Cranio-caudal mammogram of the right breast. 55 y/o patient.
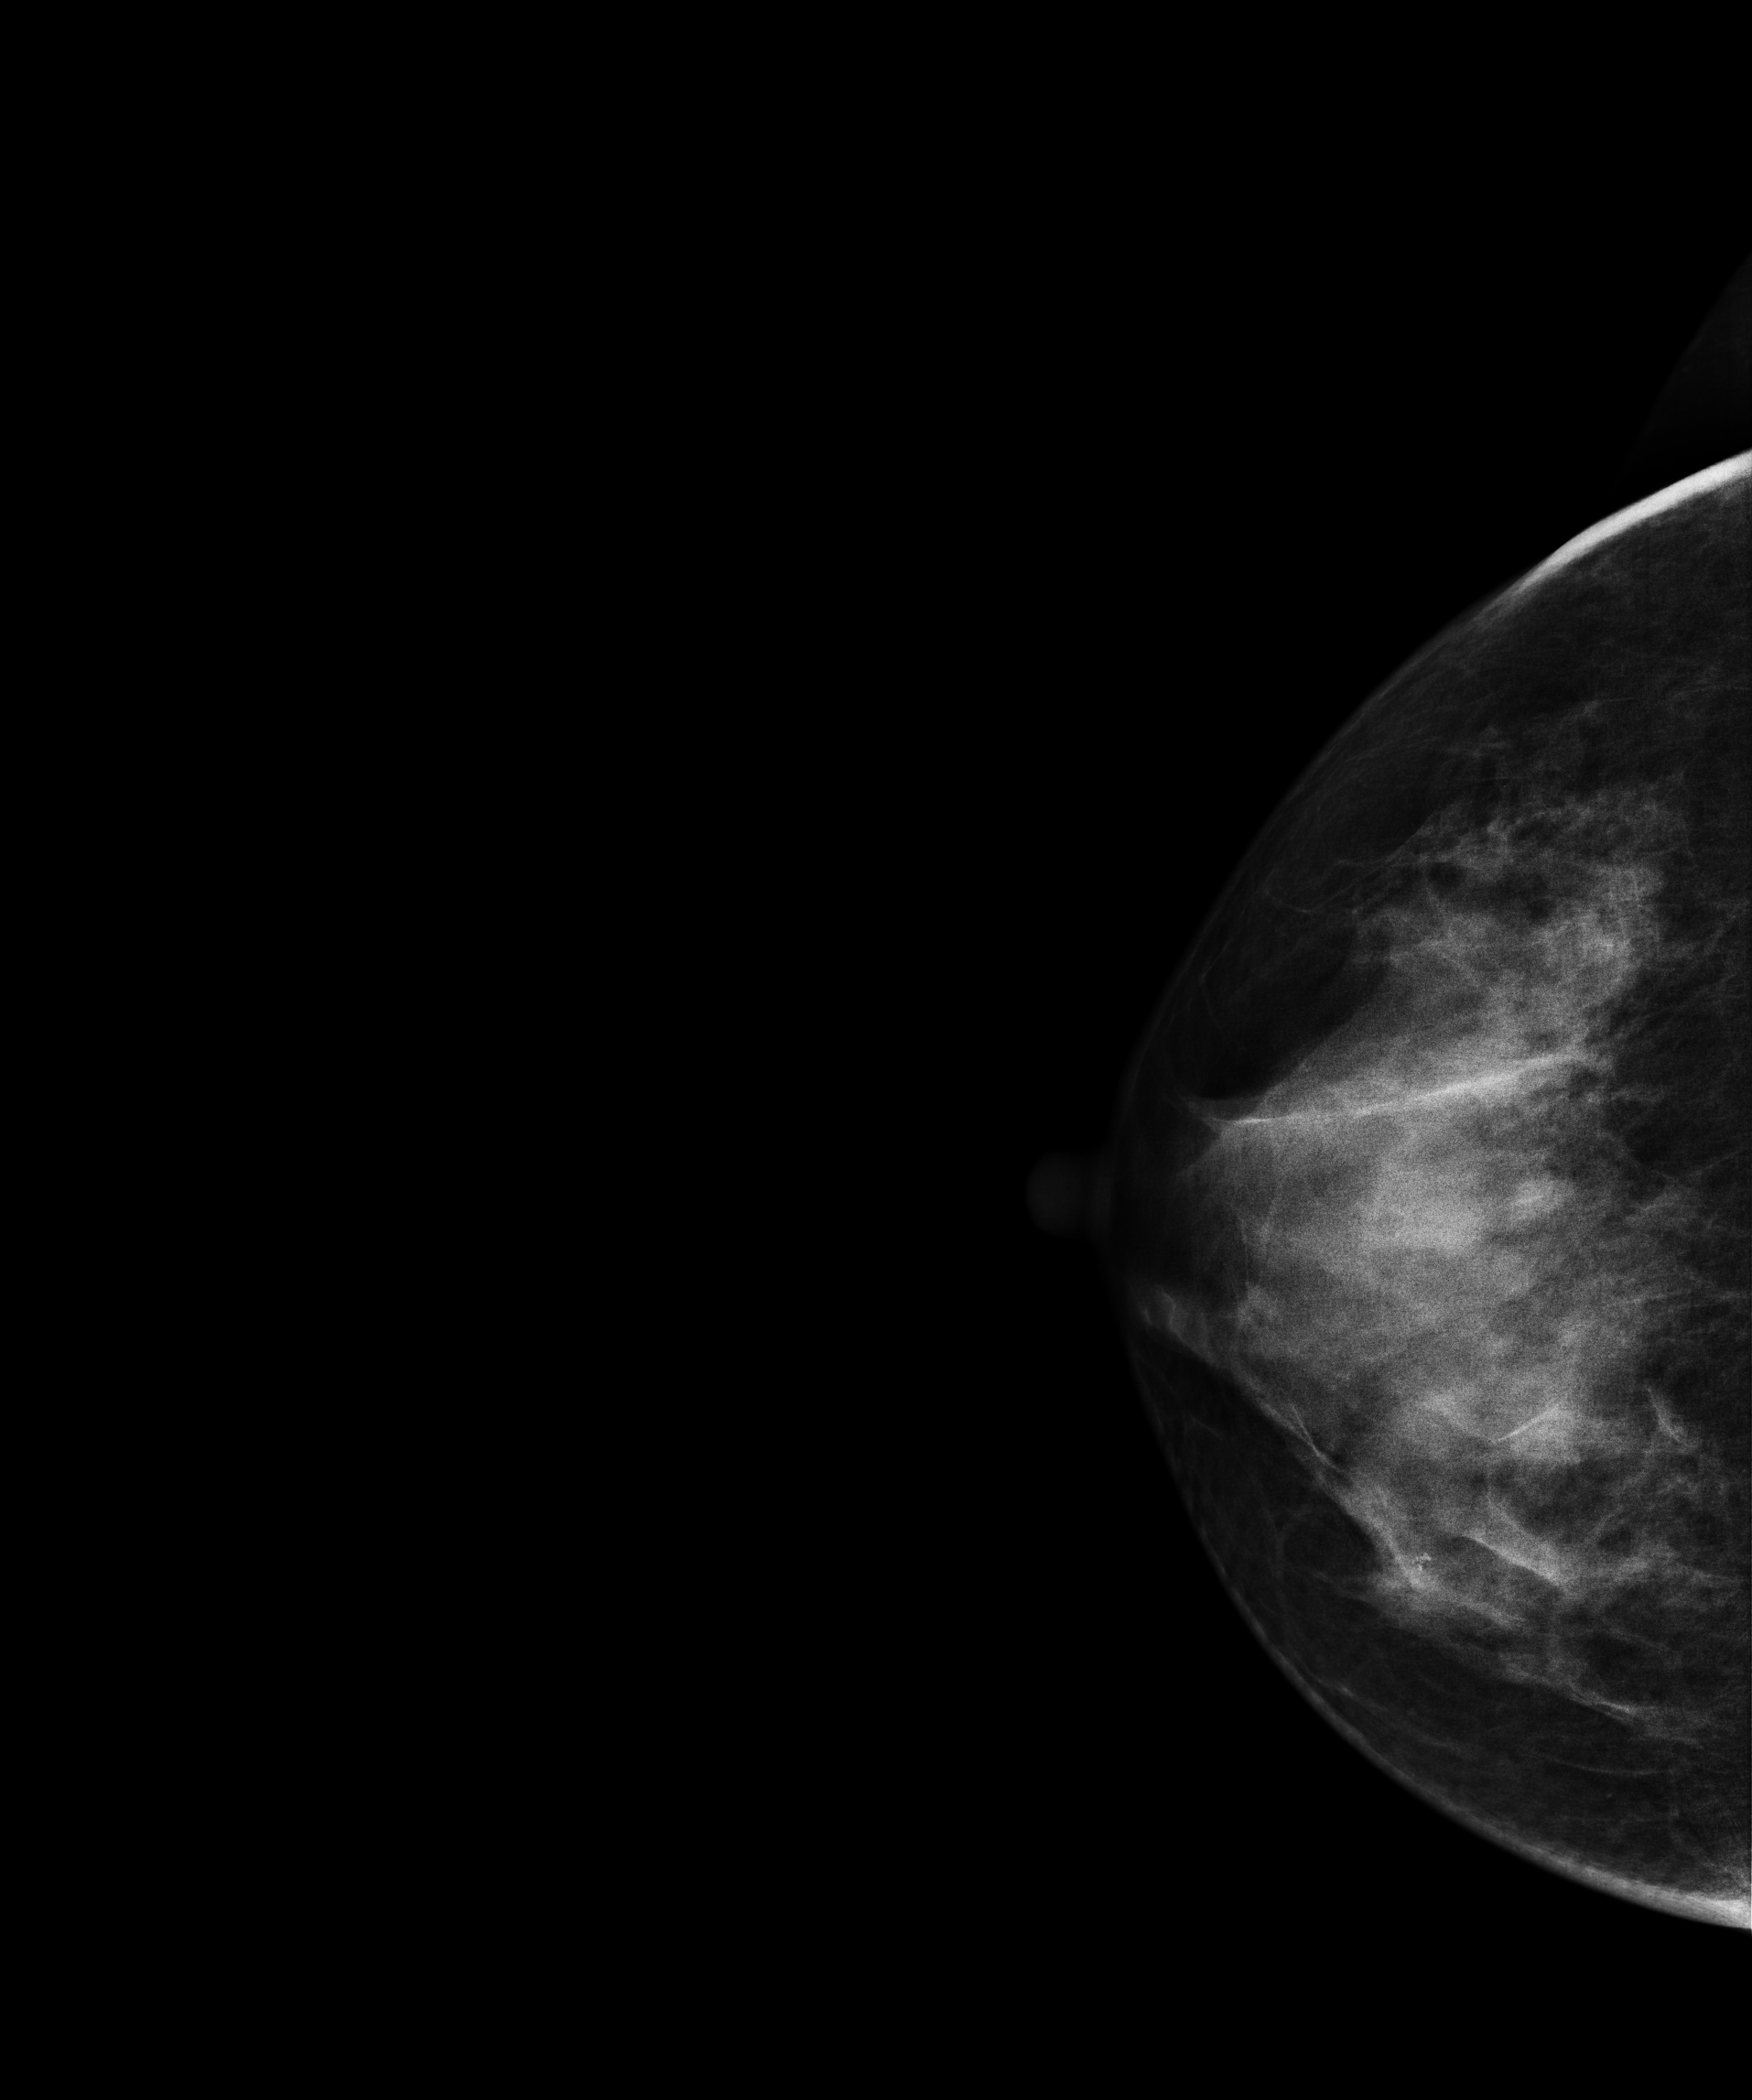
Contralateral breast — no documented abnormality on this side.